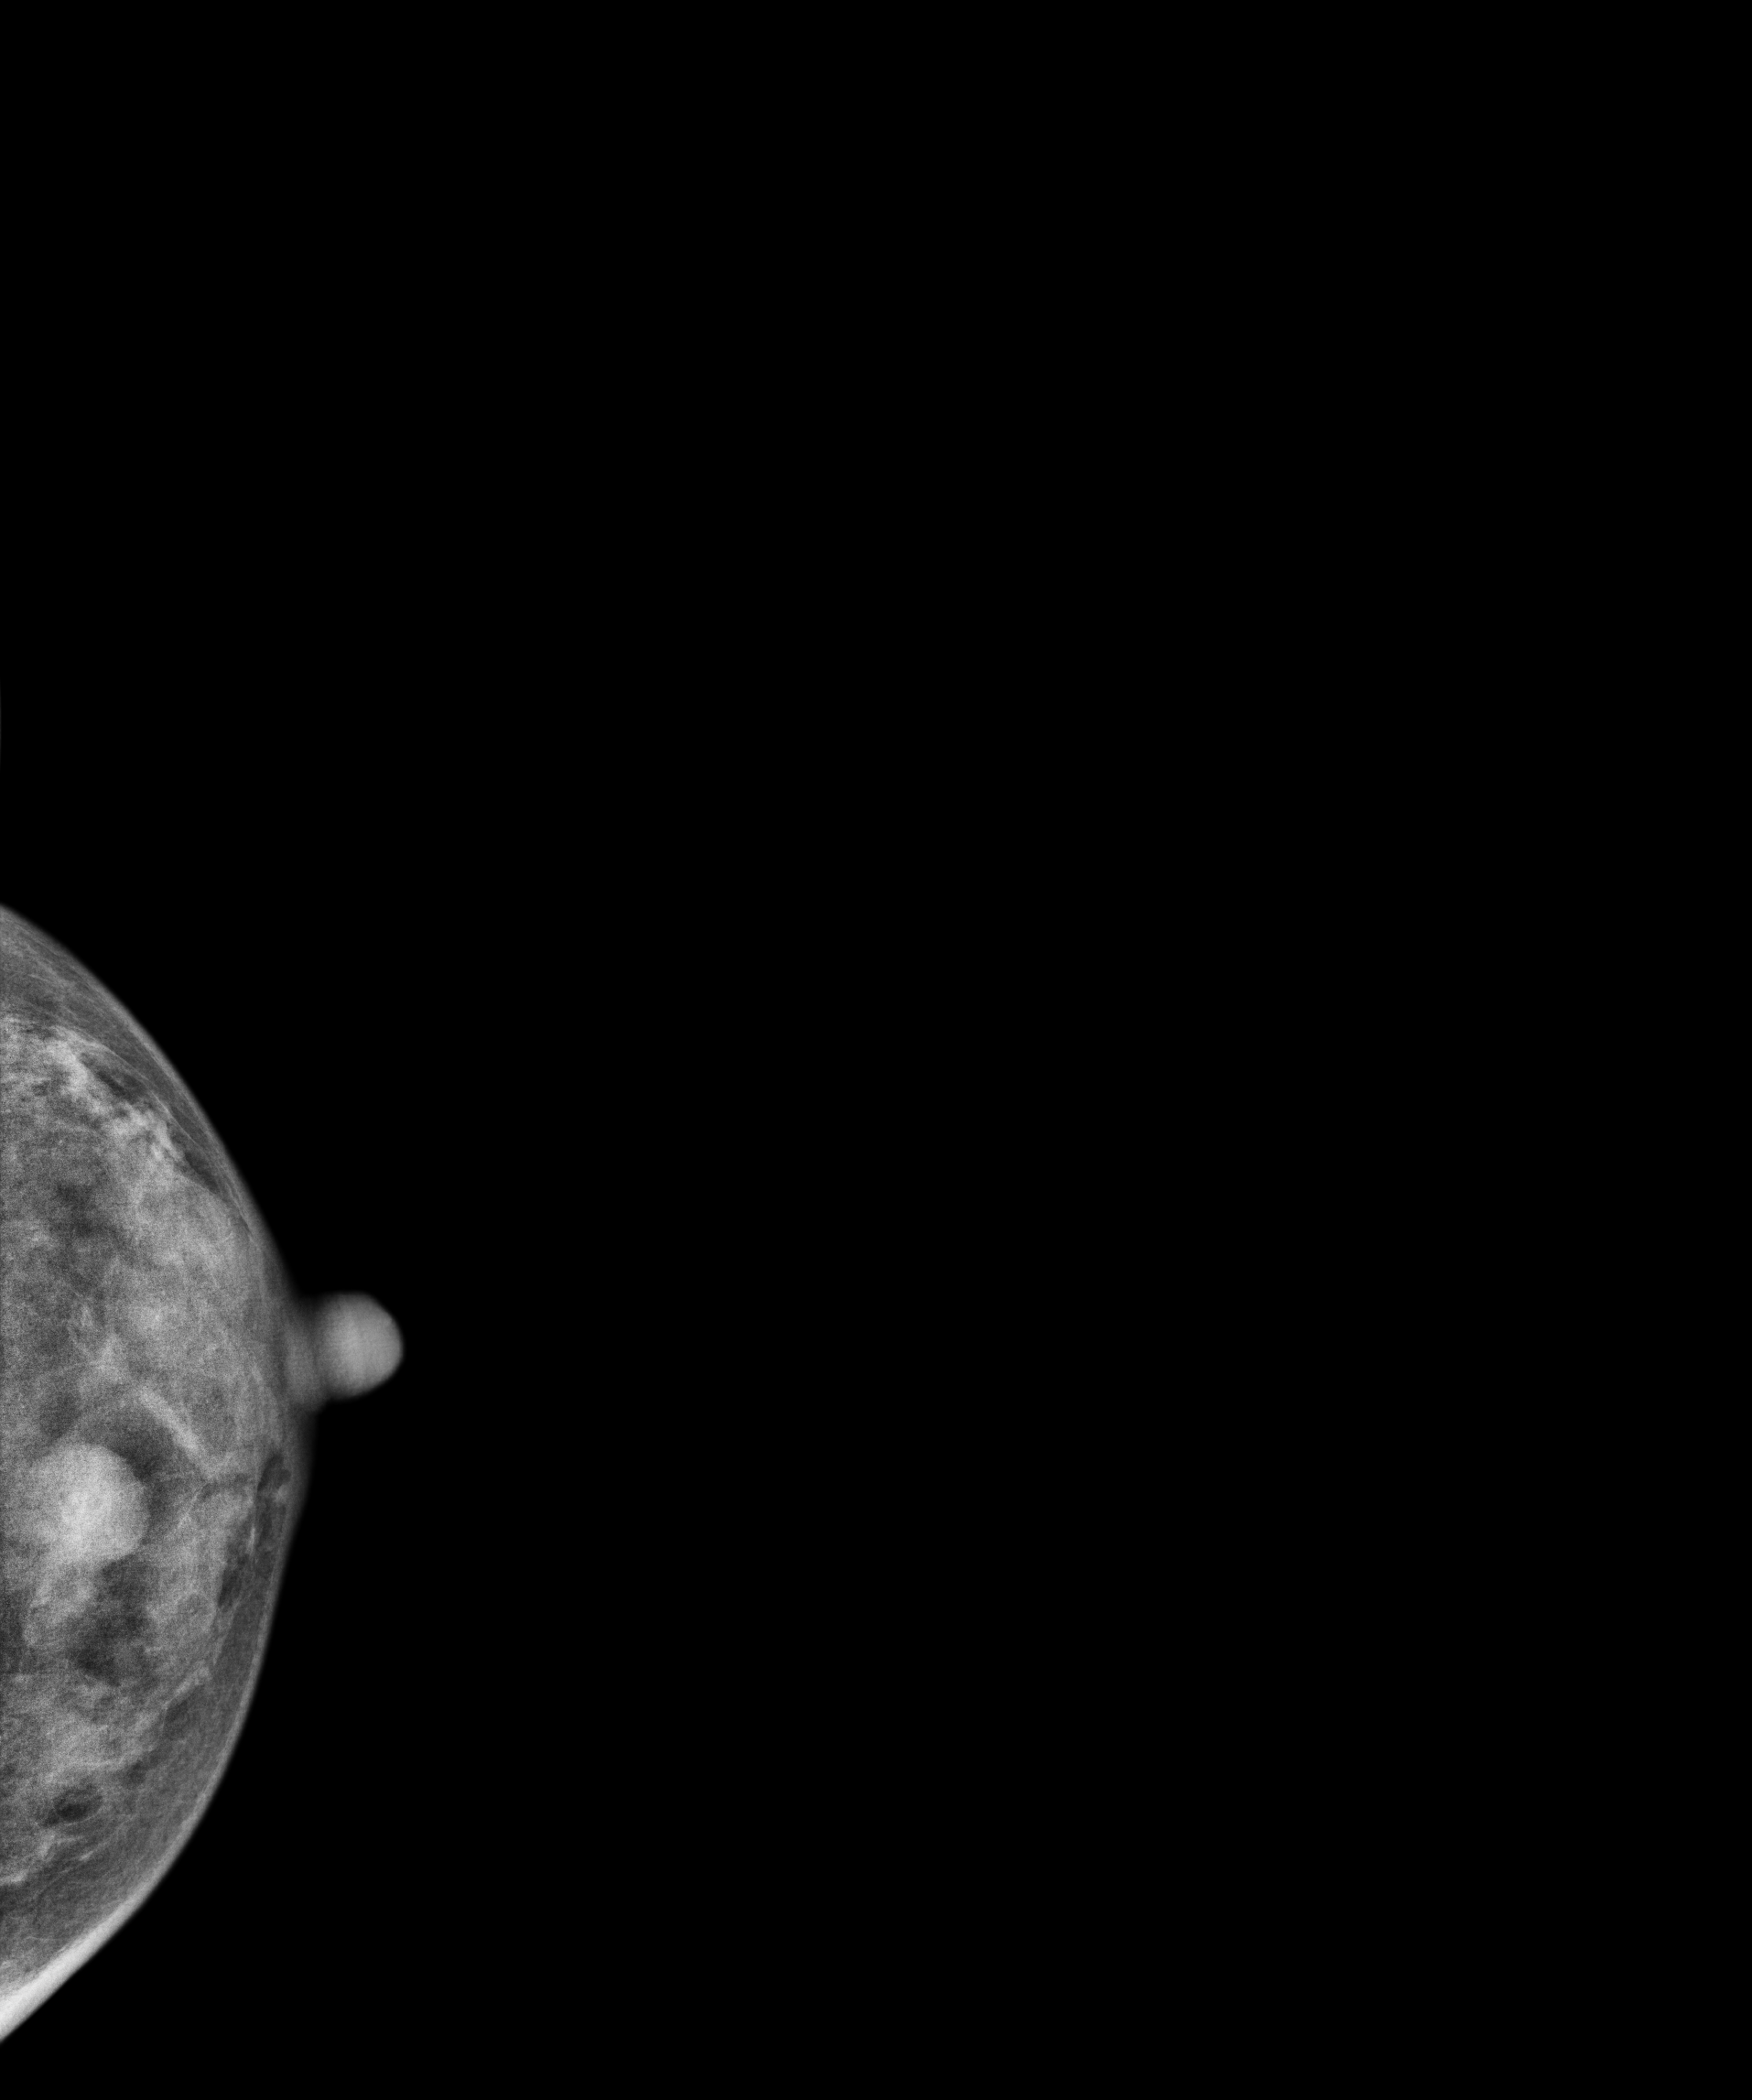
Left-breast mammogram, cranio-caudal. 44-year-old patient.
This breast has a mass, biopsy-confirmed benign.